Digital mammography. Right breast, medio-lateral oblique projection. 18 y/o patient.
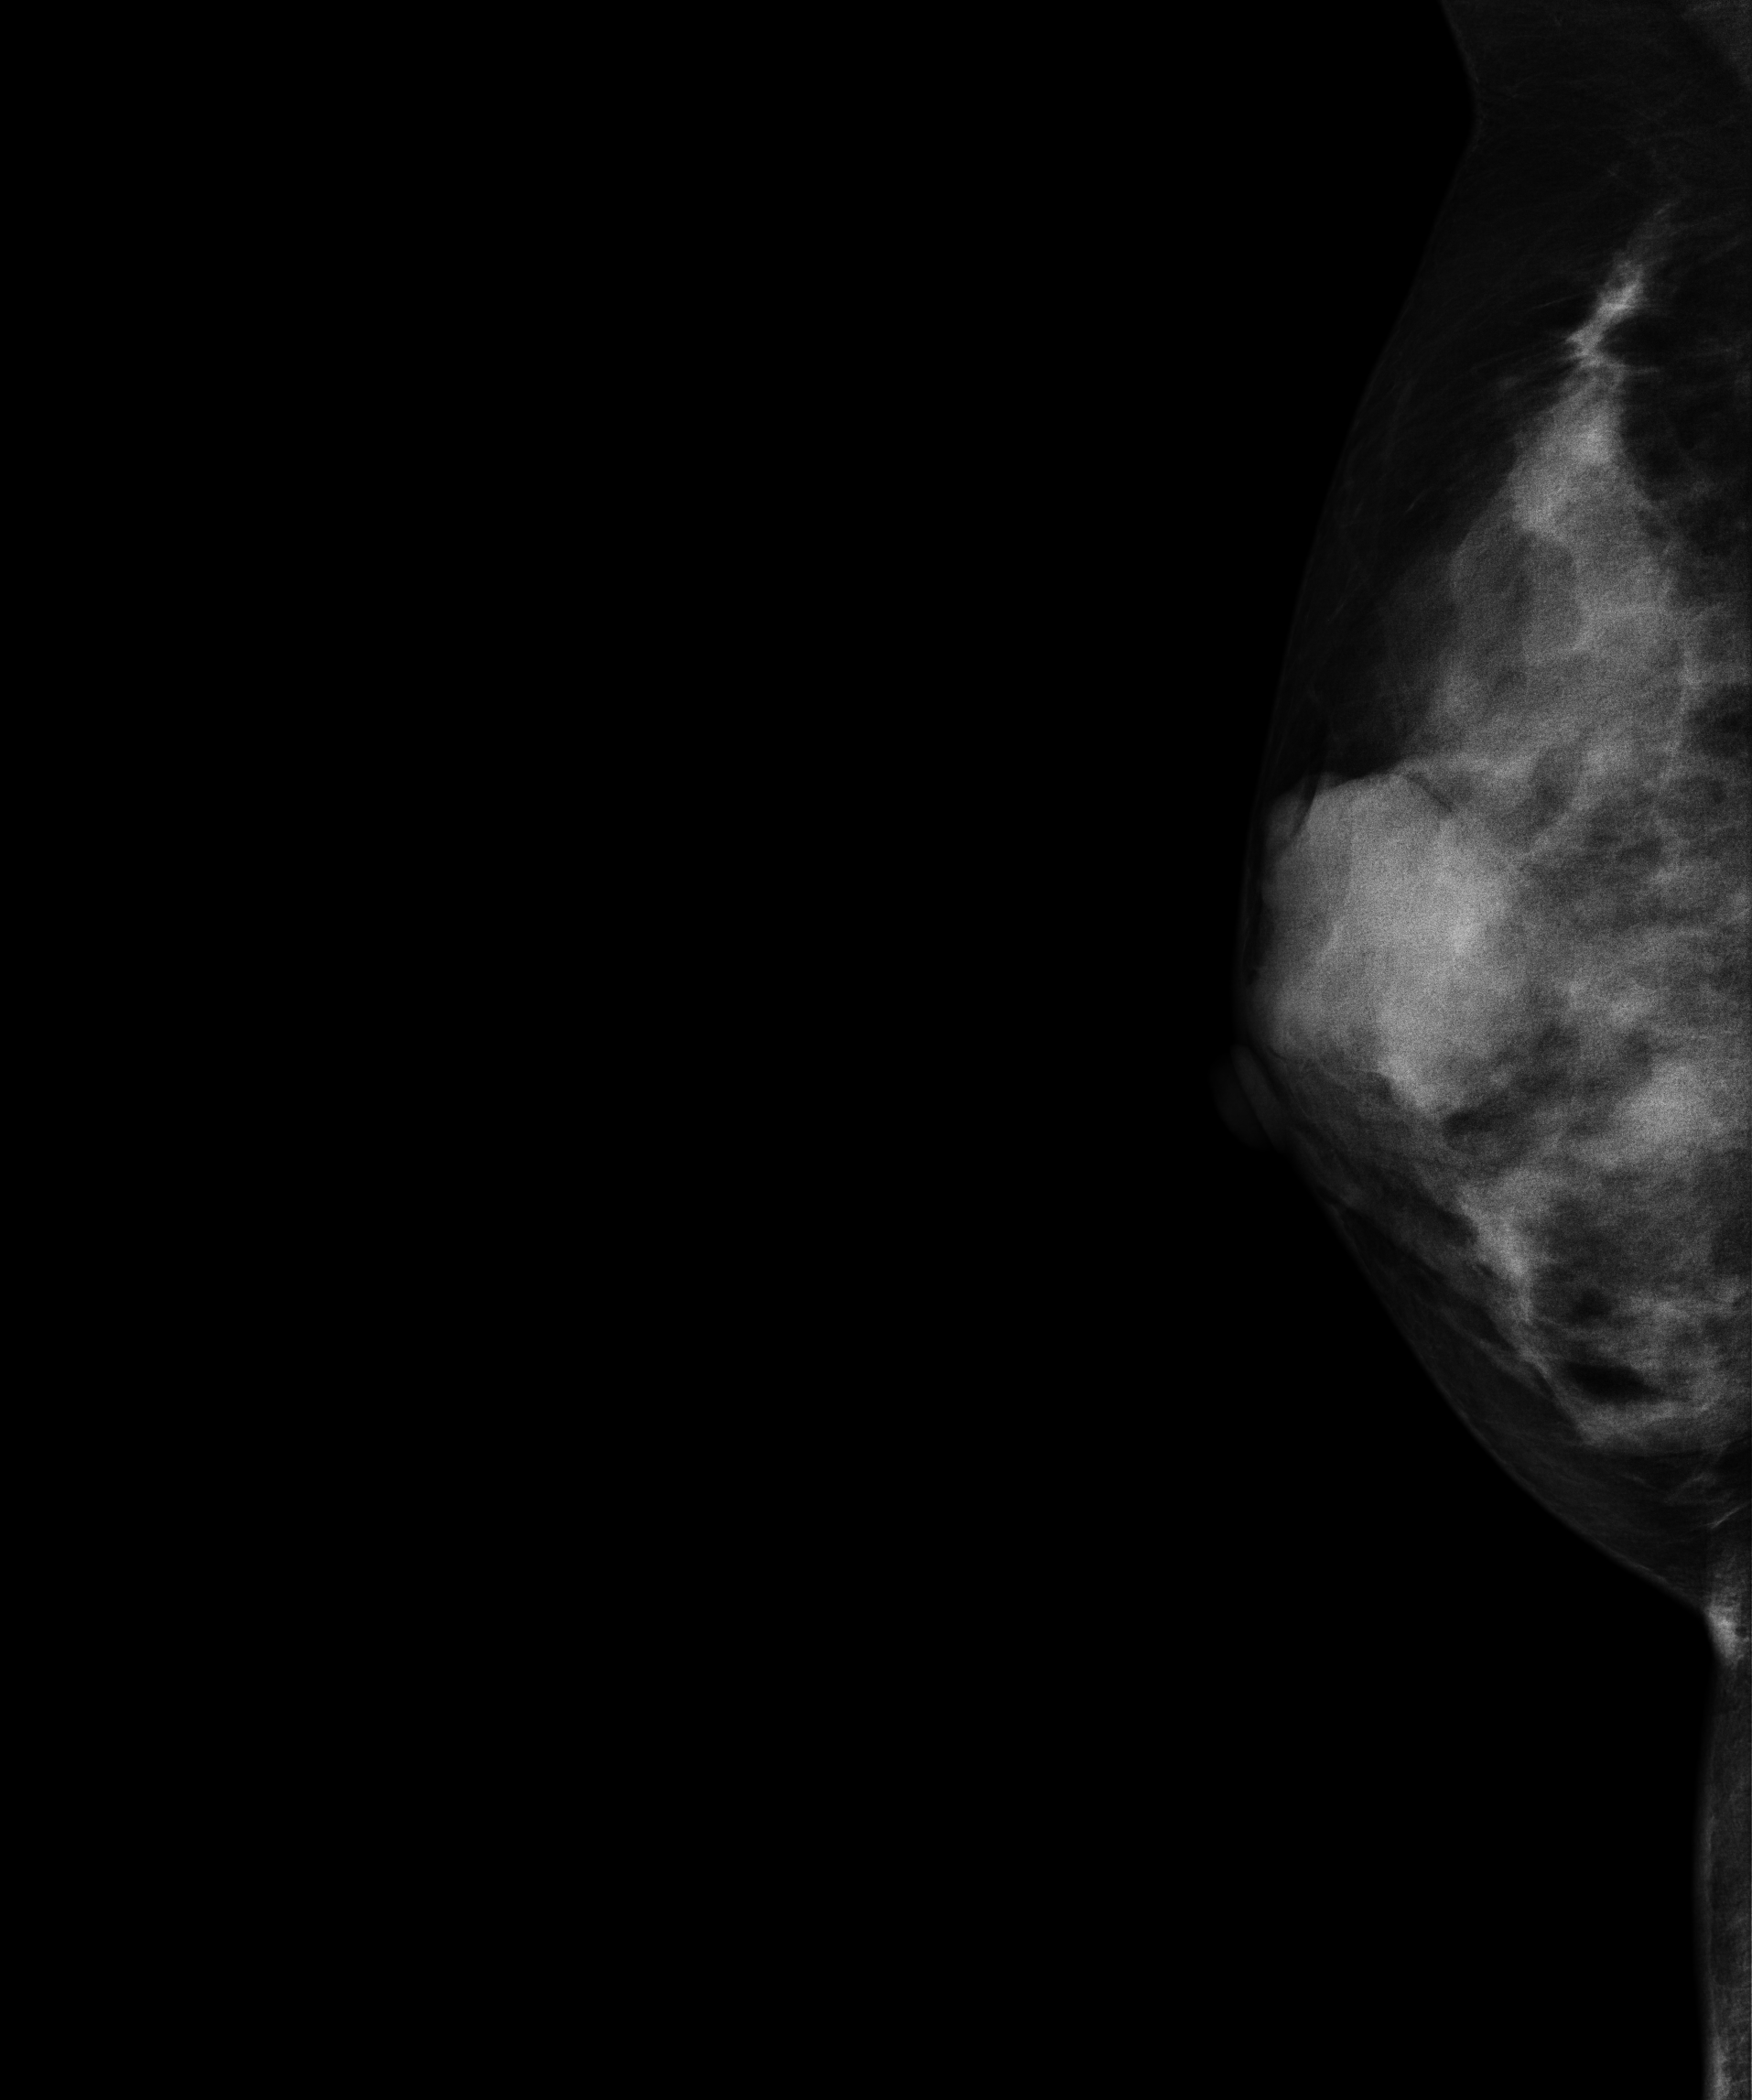
This breast has a mass, histologically confirmed benign.